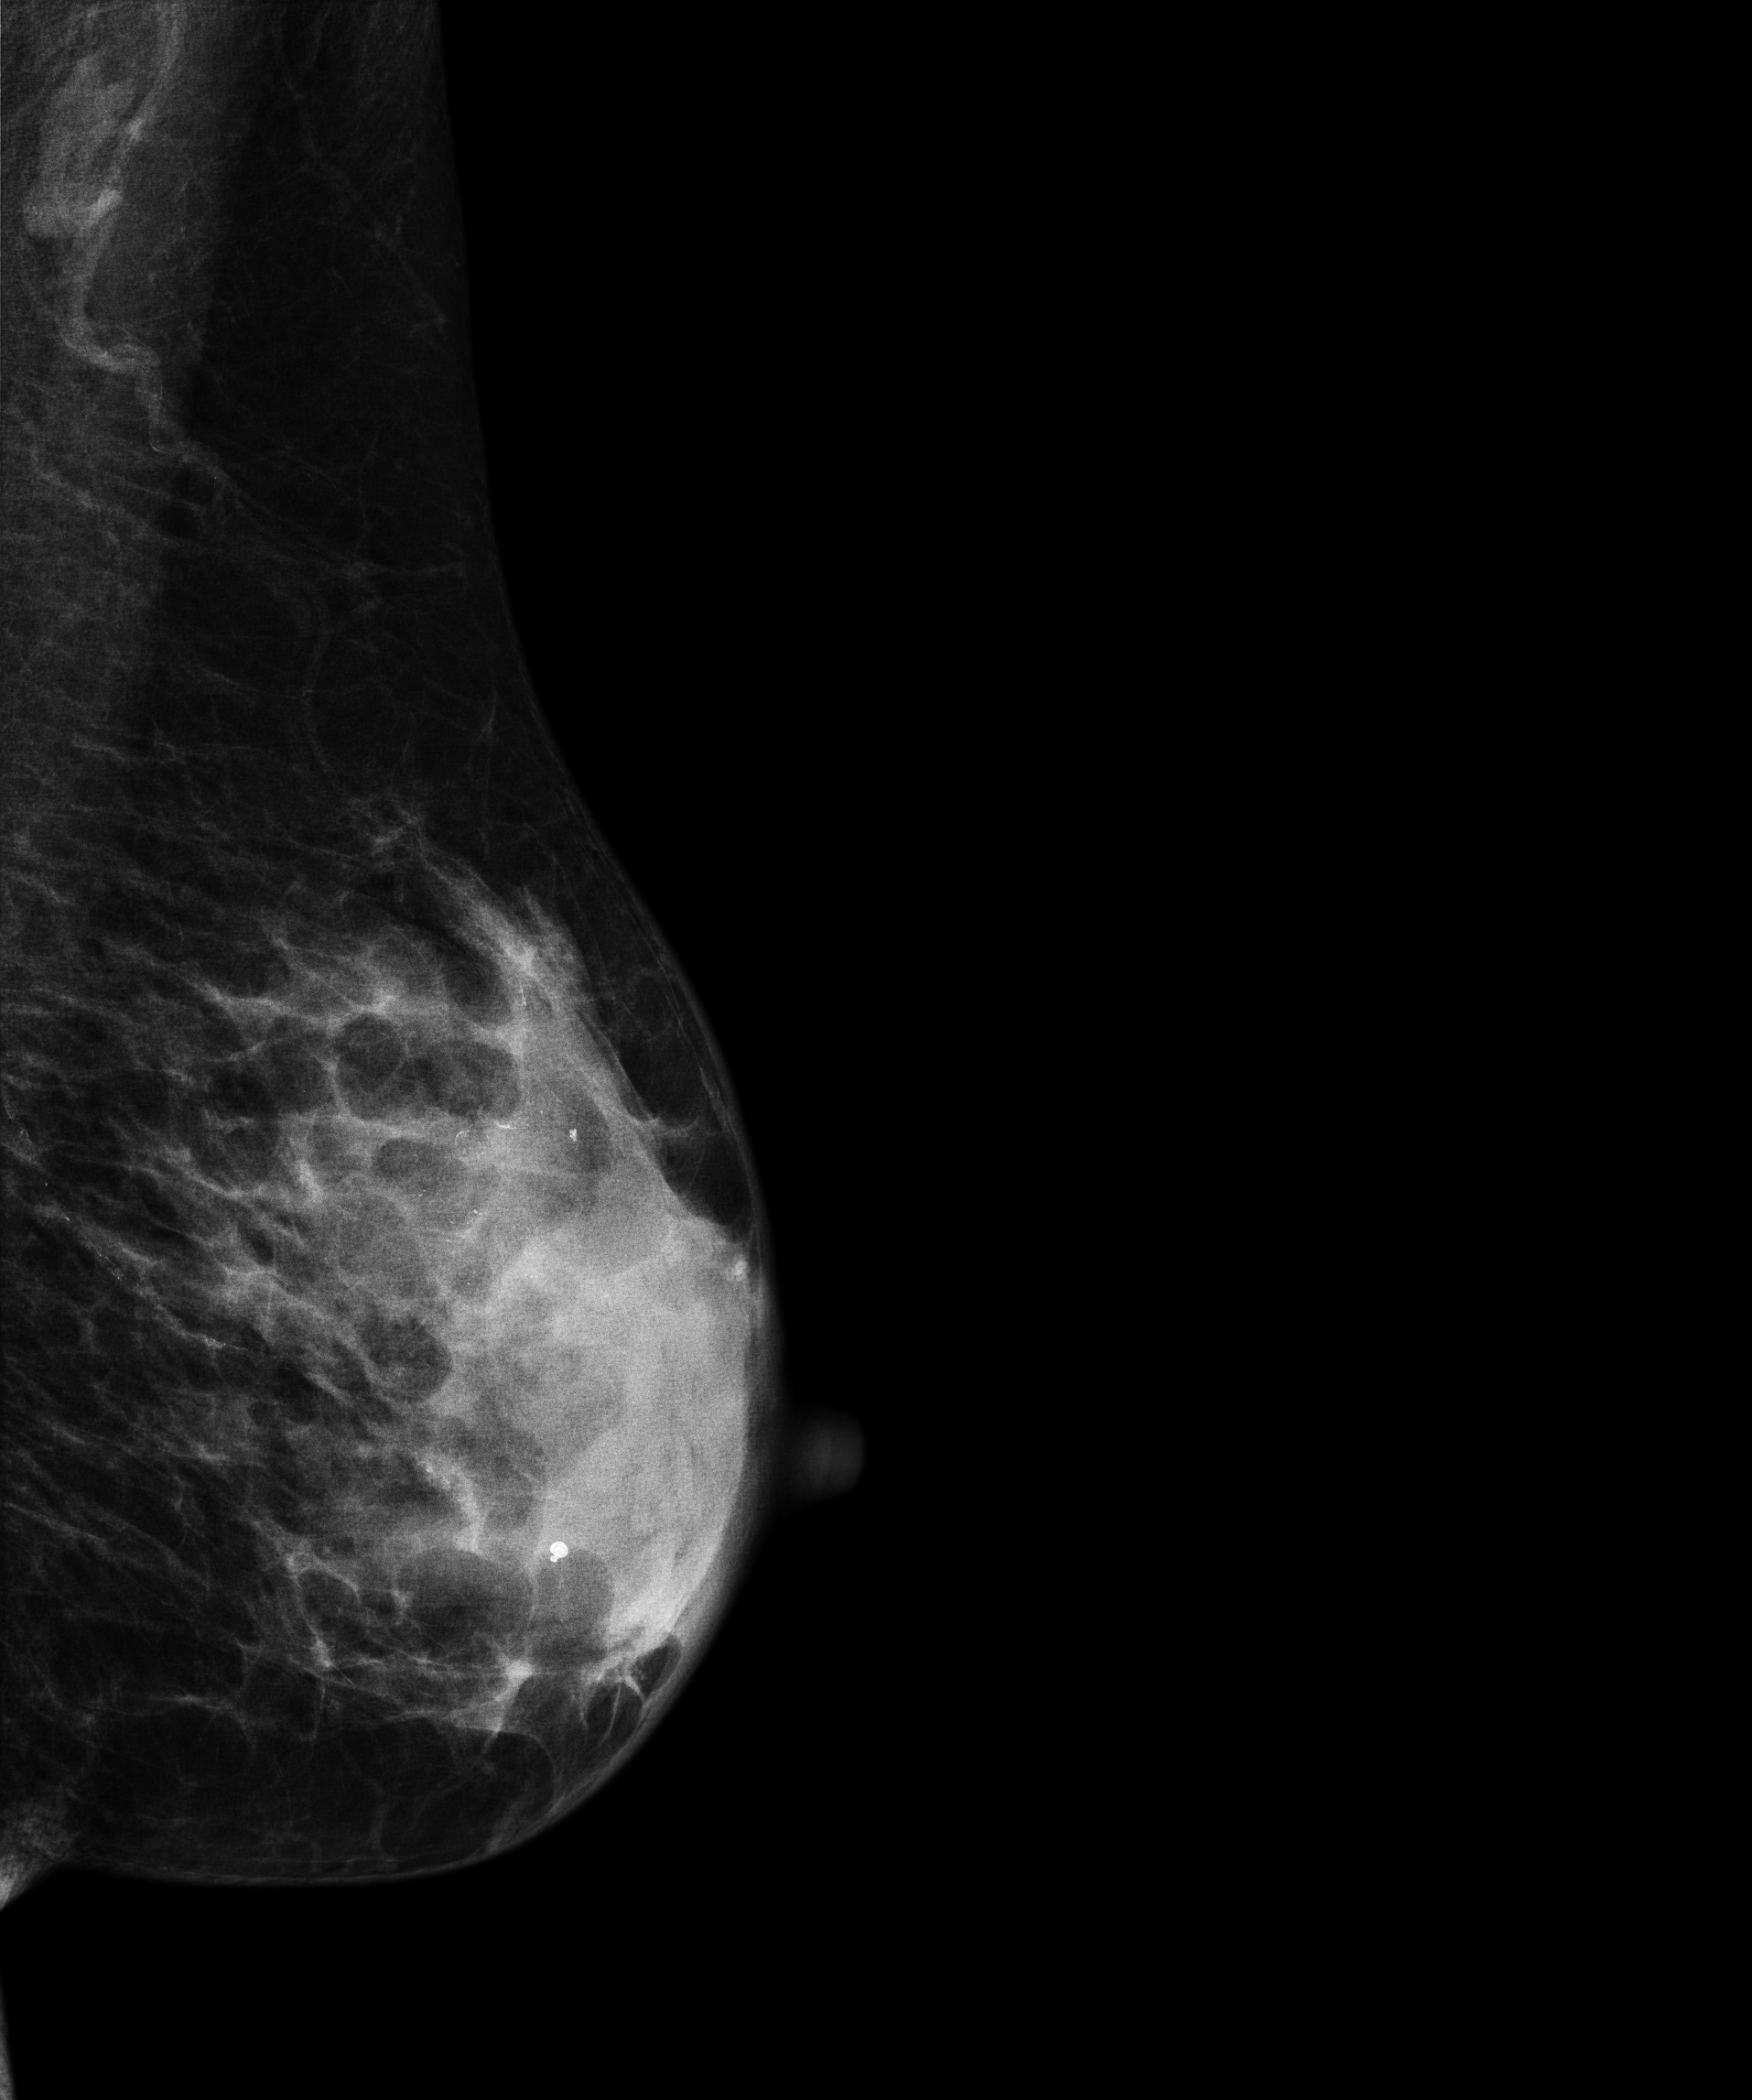
Mammogram, left breast, MLO view. Patient age 62.
This breast has calcifications, histologically confirmed malignant.